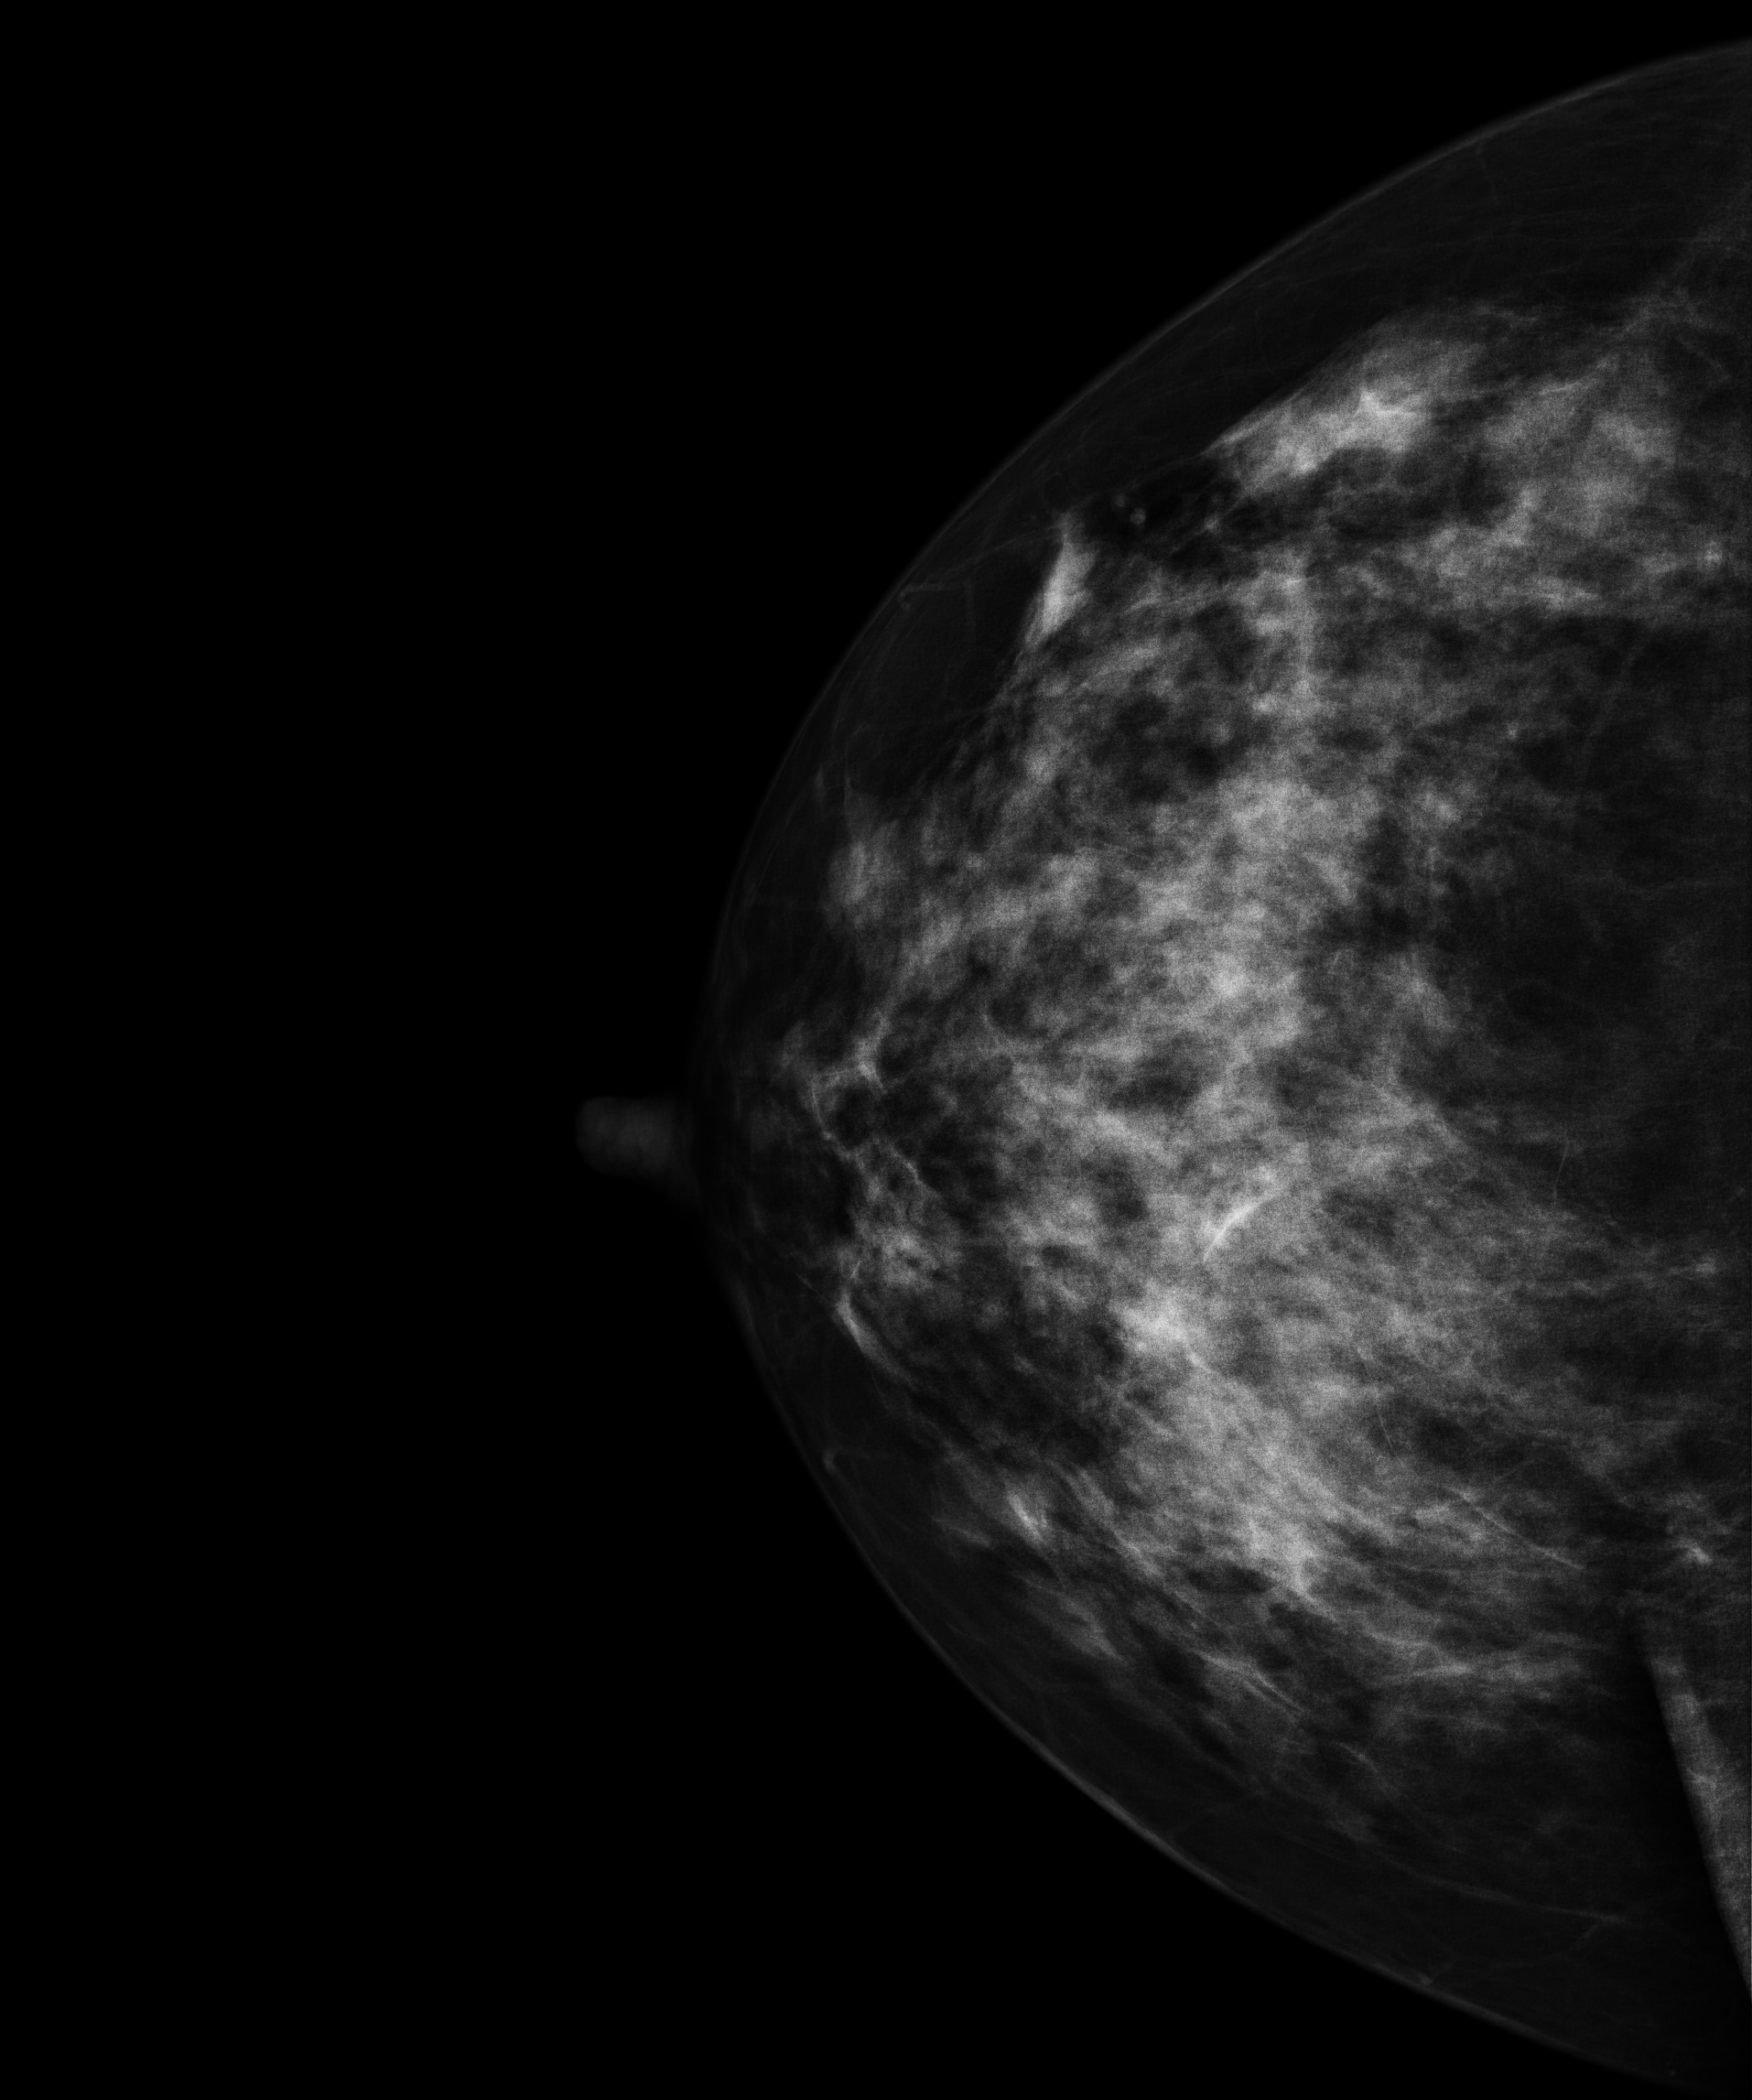
CC mammogram of the right breast. 39-year-old patient.
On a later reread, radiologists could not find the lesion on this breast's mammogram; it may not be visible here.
This breast has a mass, pathology-confirmed benign.